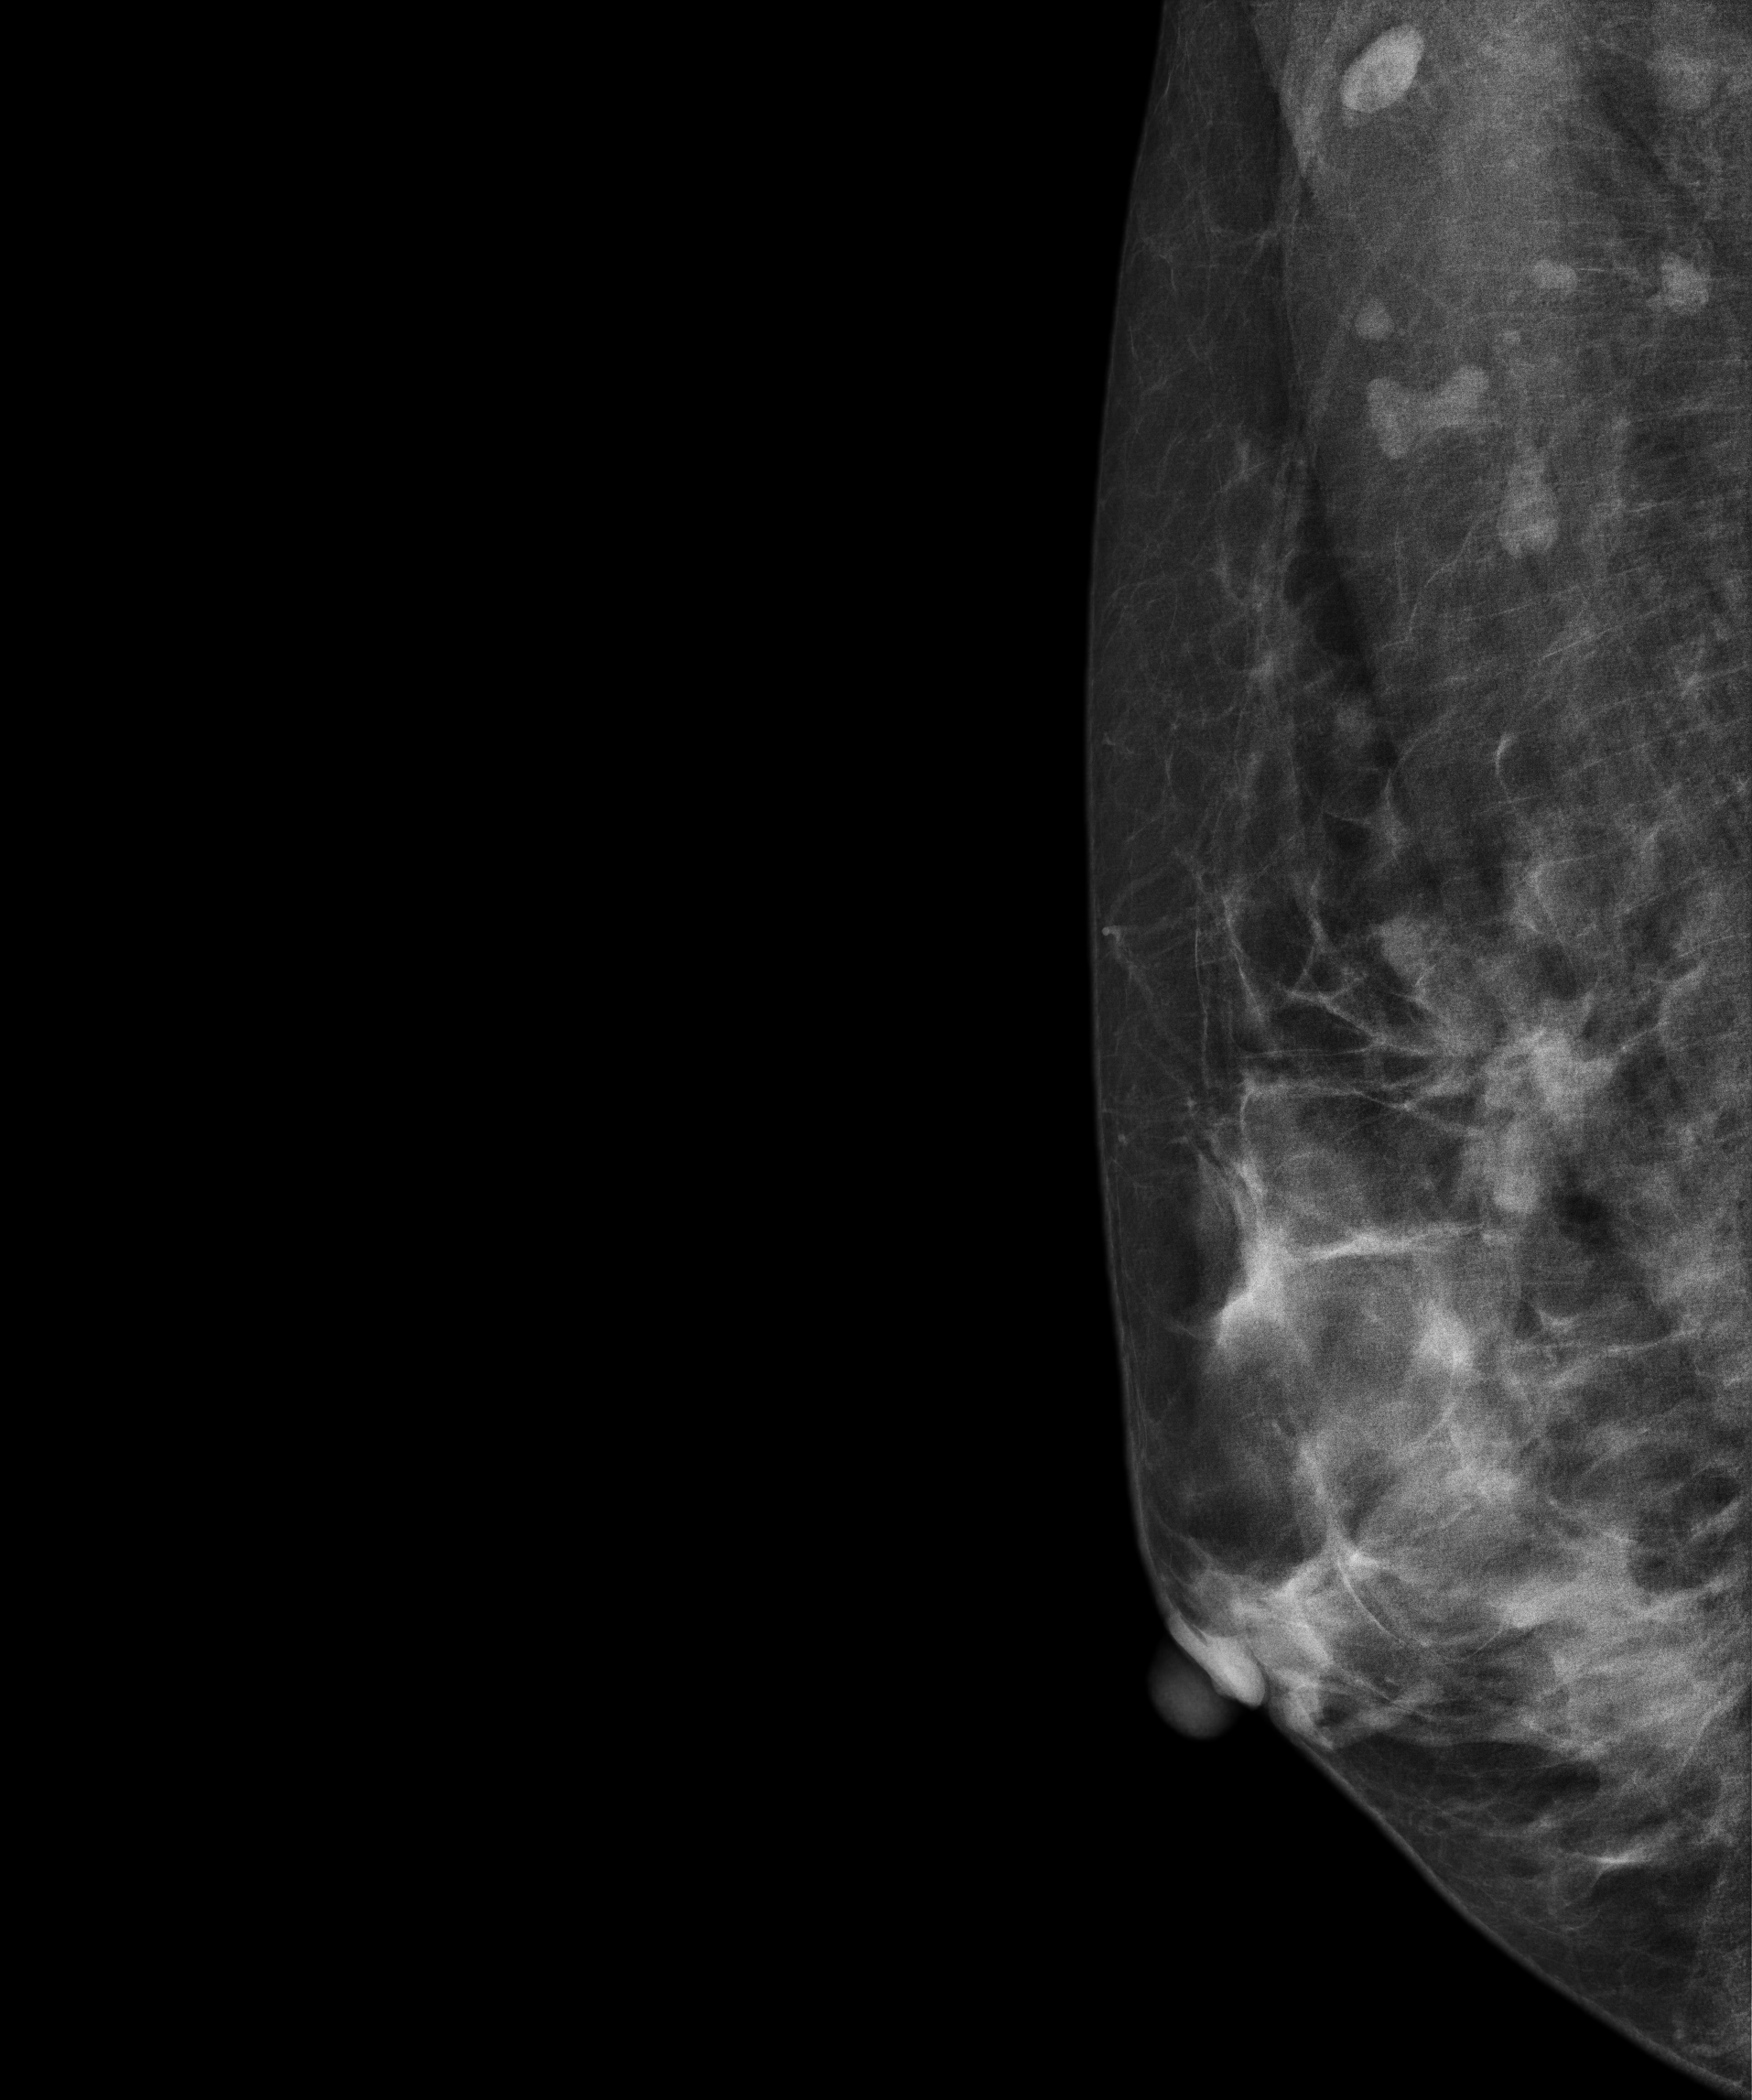
Mammogram, right breast, medio-lateral oblique view. 48 y/o patient.
This breast has a mass, histologically confirmed malignant. Molecular subtype: luminal A.